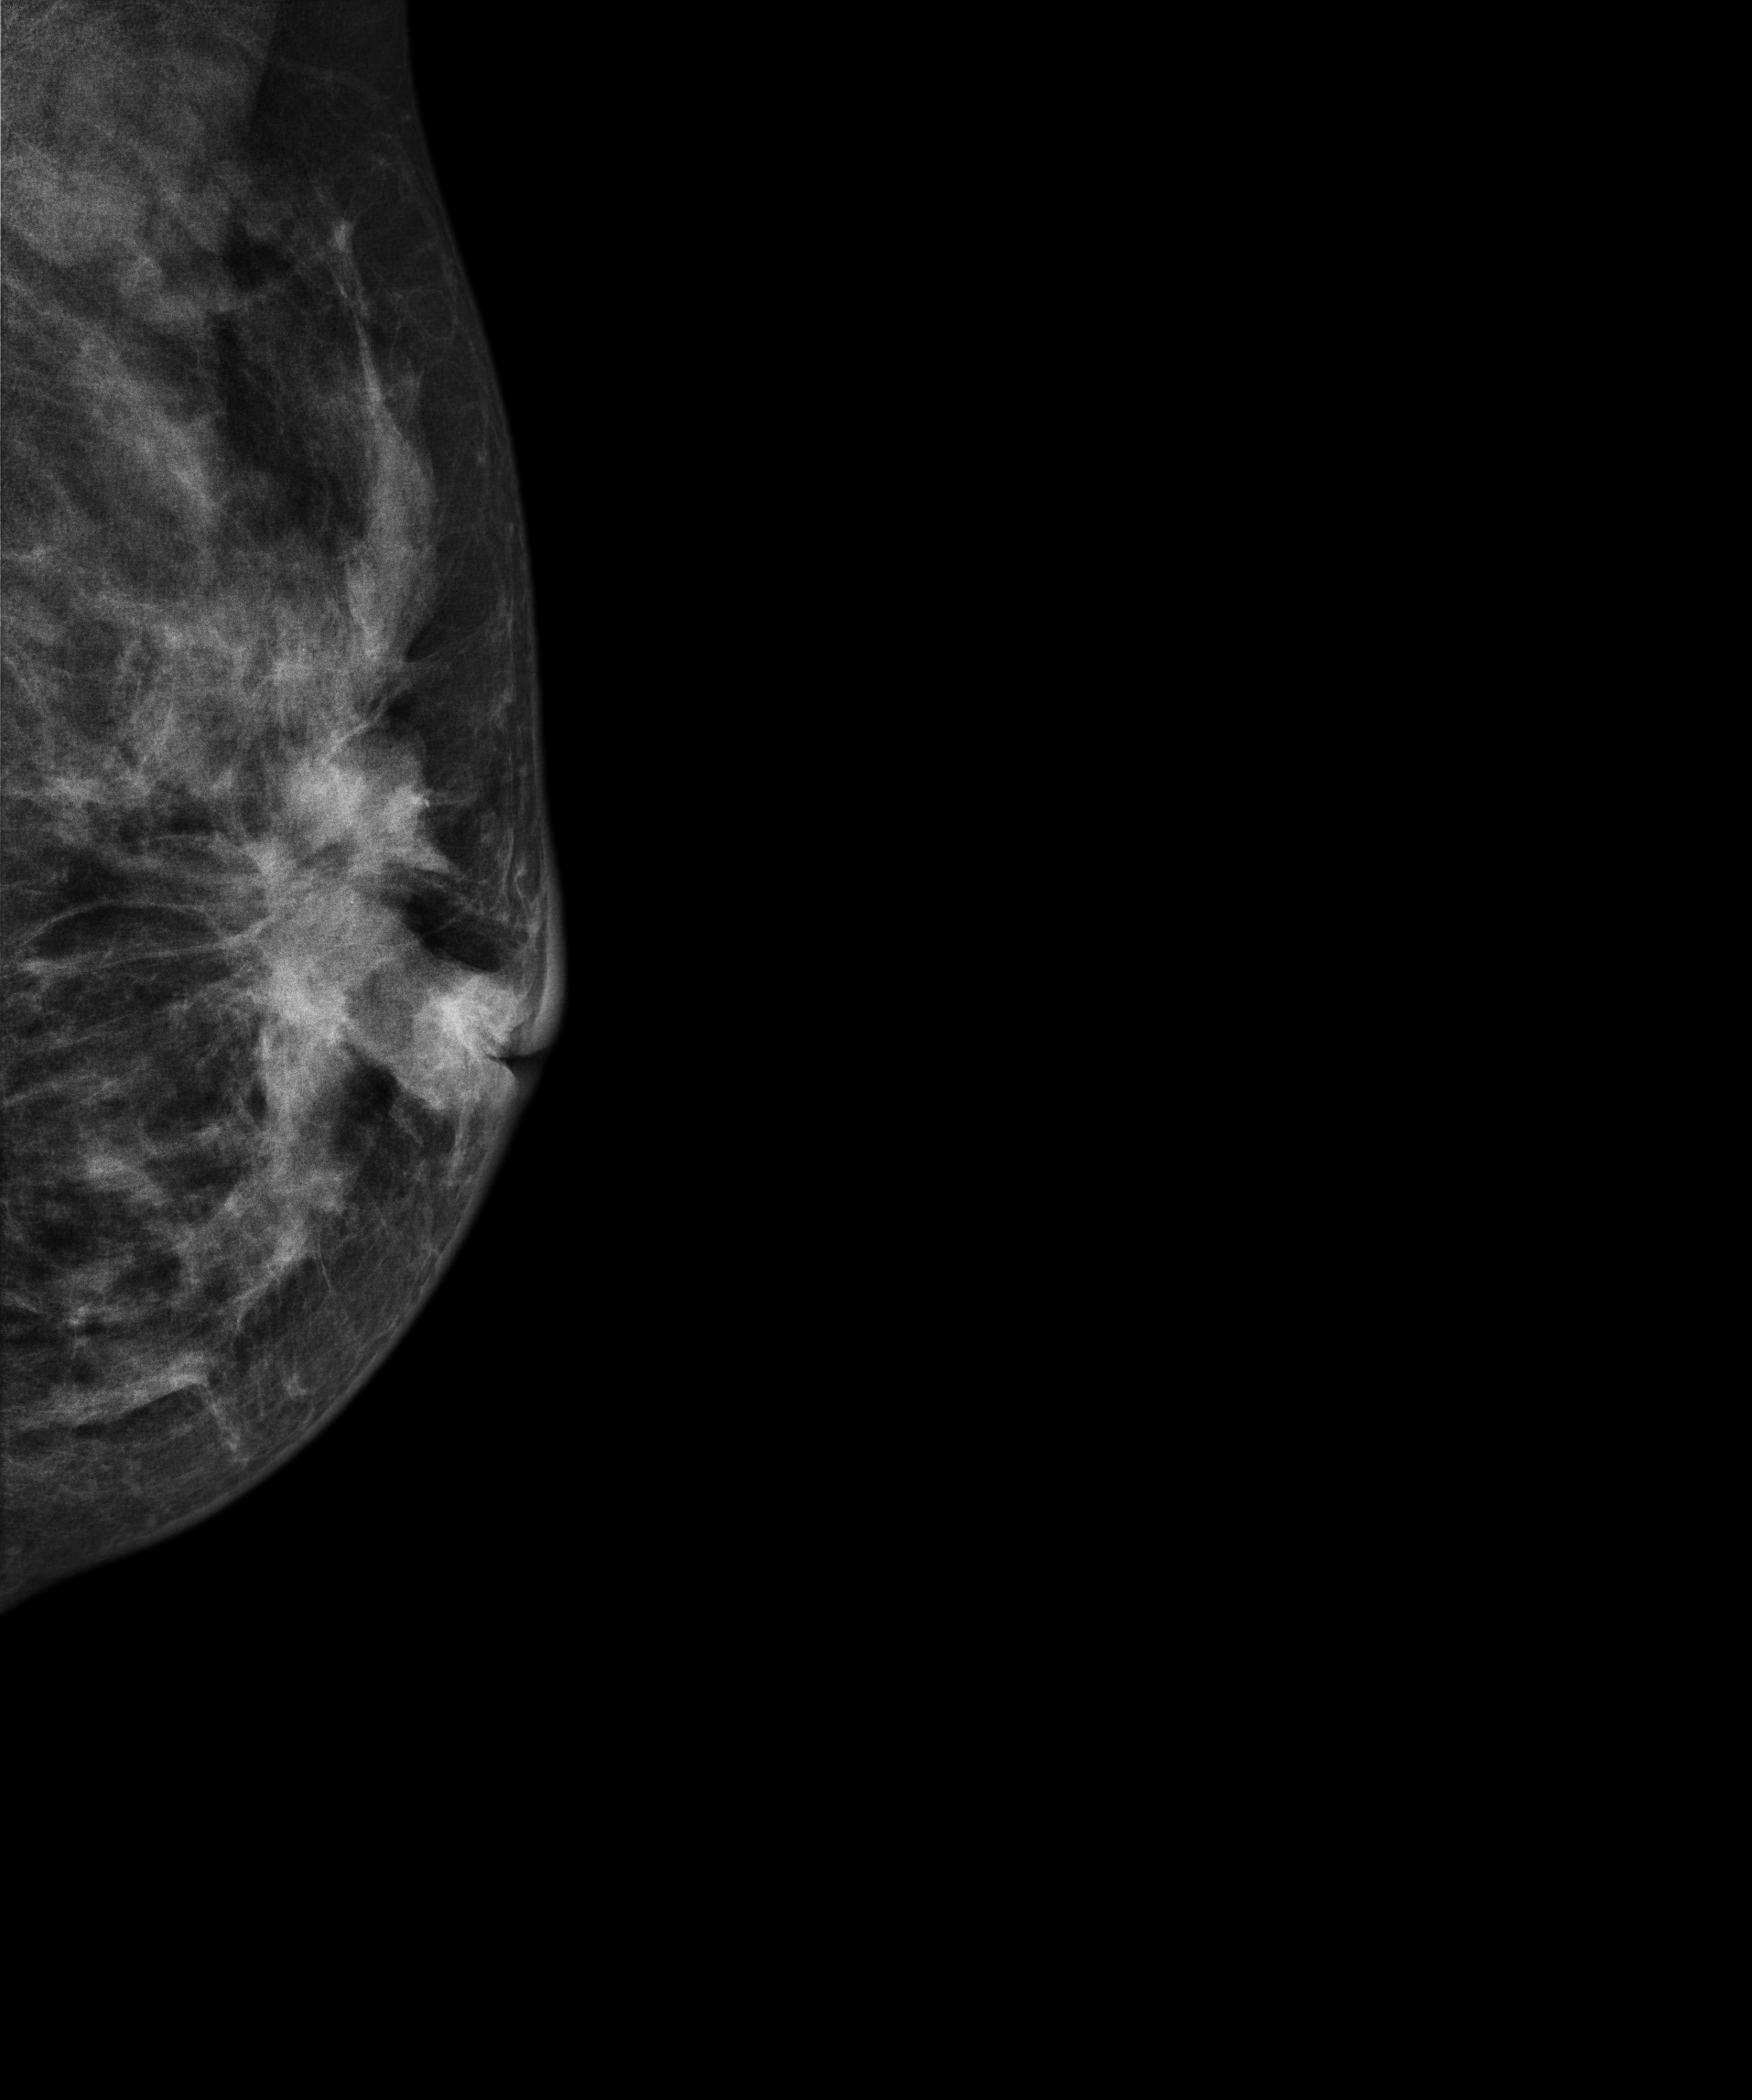
Digital mammography. Left breast, MLO projection. 43-year-old patient.
This breast has a mass, histologically confirmed malignant.